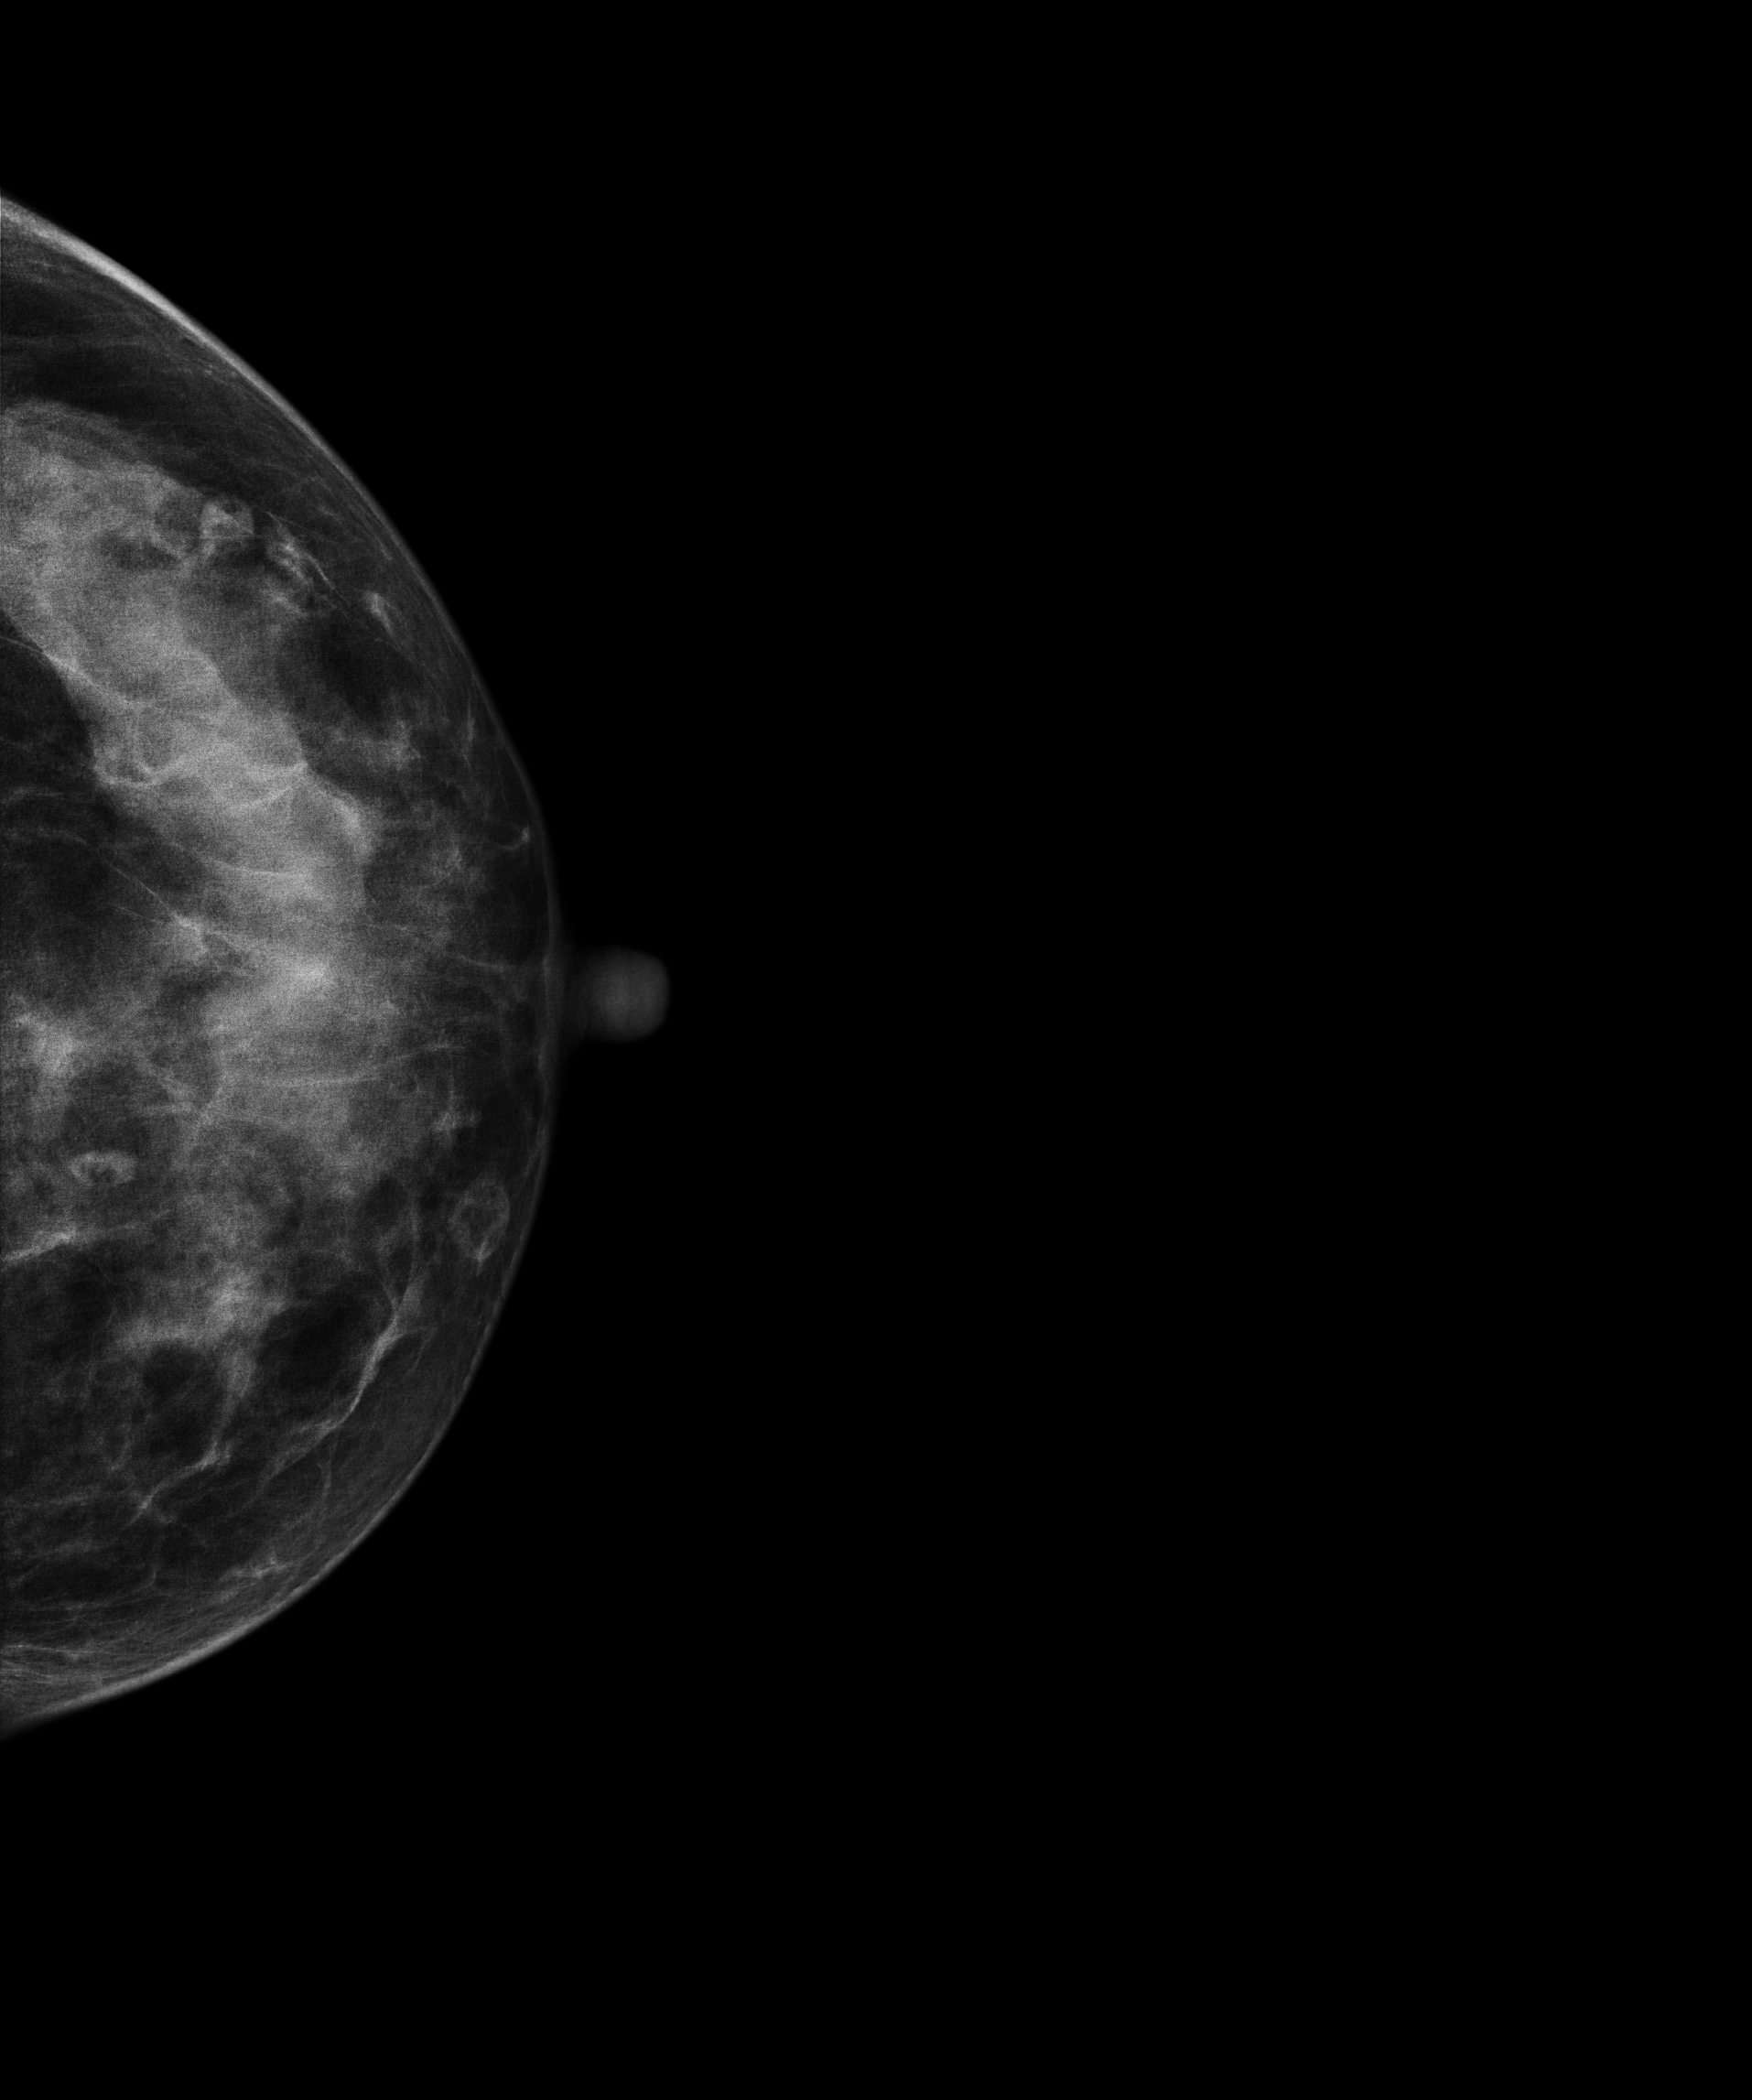
Mammogram — left CC. 39-year-old patient.
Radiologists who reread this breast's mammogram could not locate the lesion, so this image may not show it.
This breast has a mass, biopsy-confirmed benign.